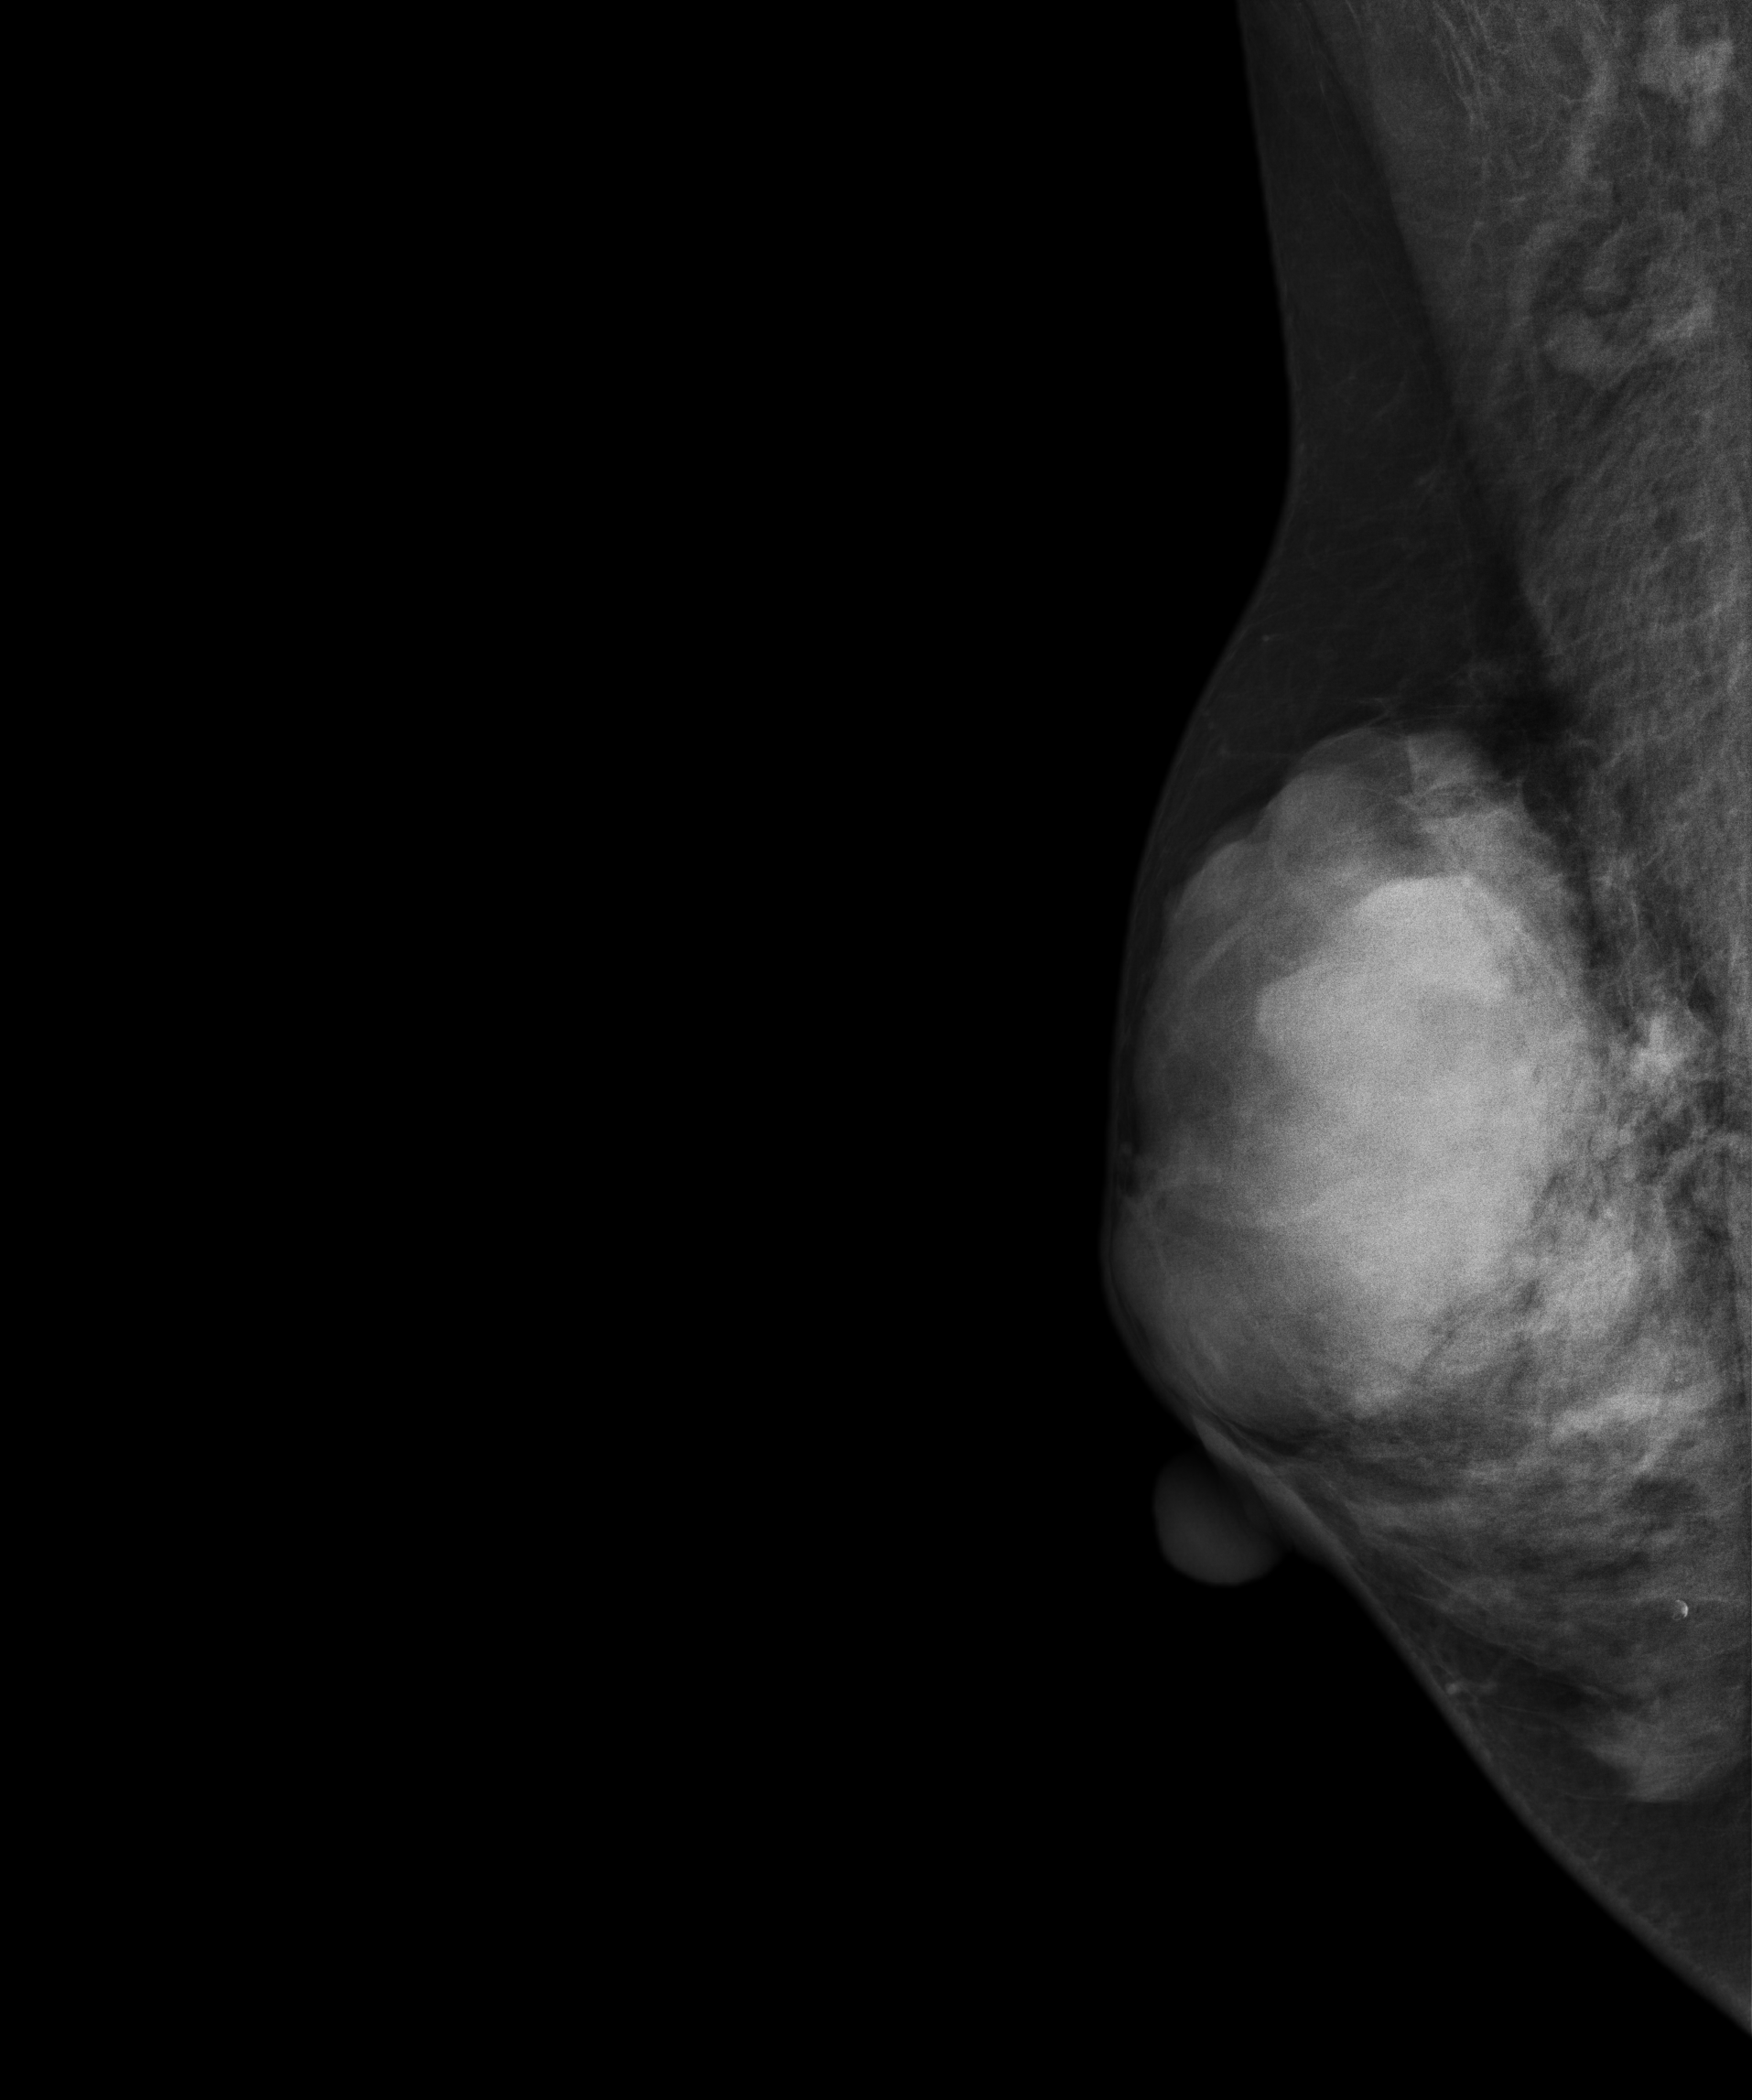
Right-breast mammogram, MLO. Patient age 49.
This breast has a mass, histologically confirmed malignant.